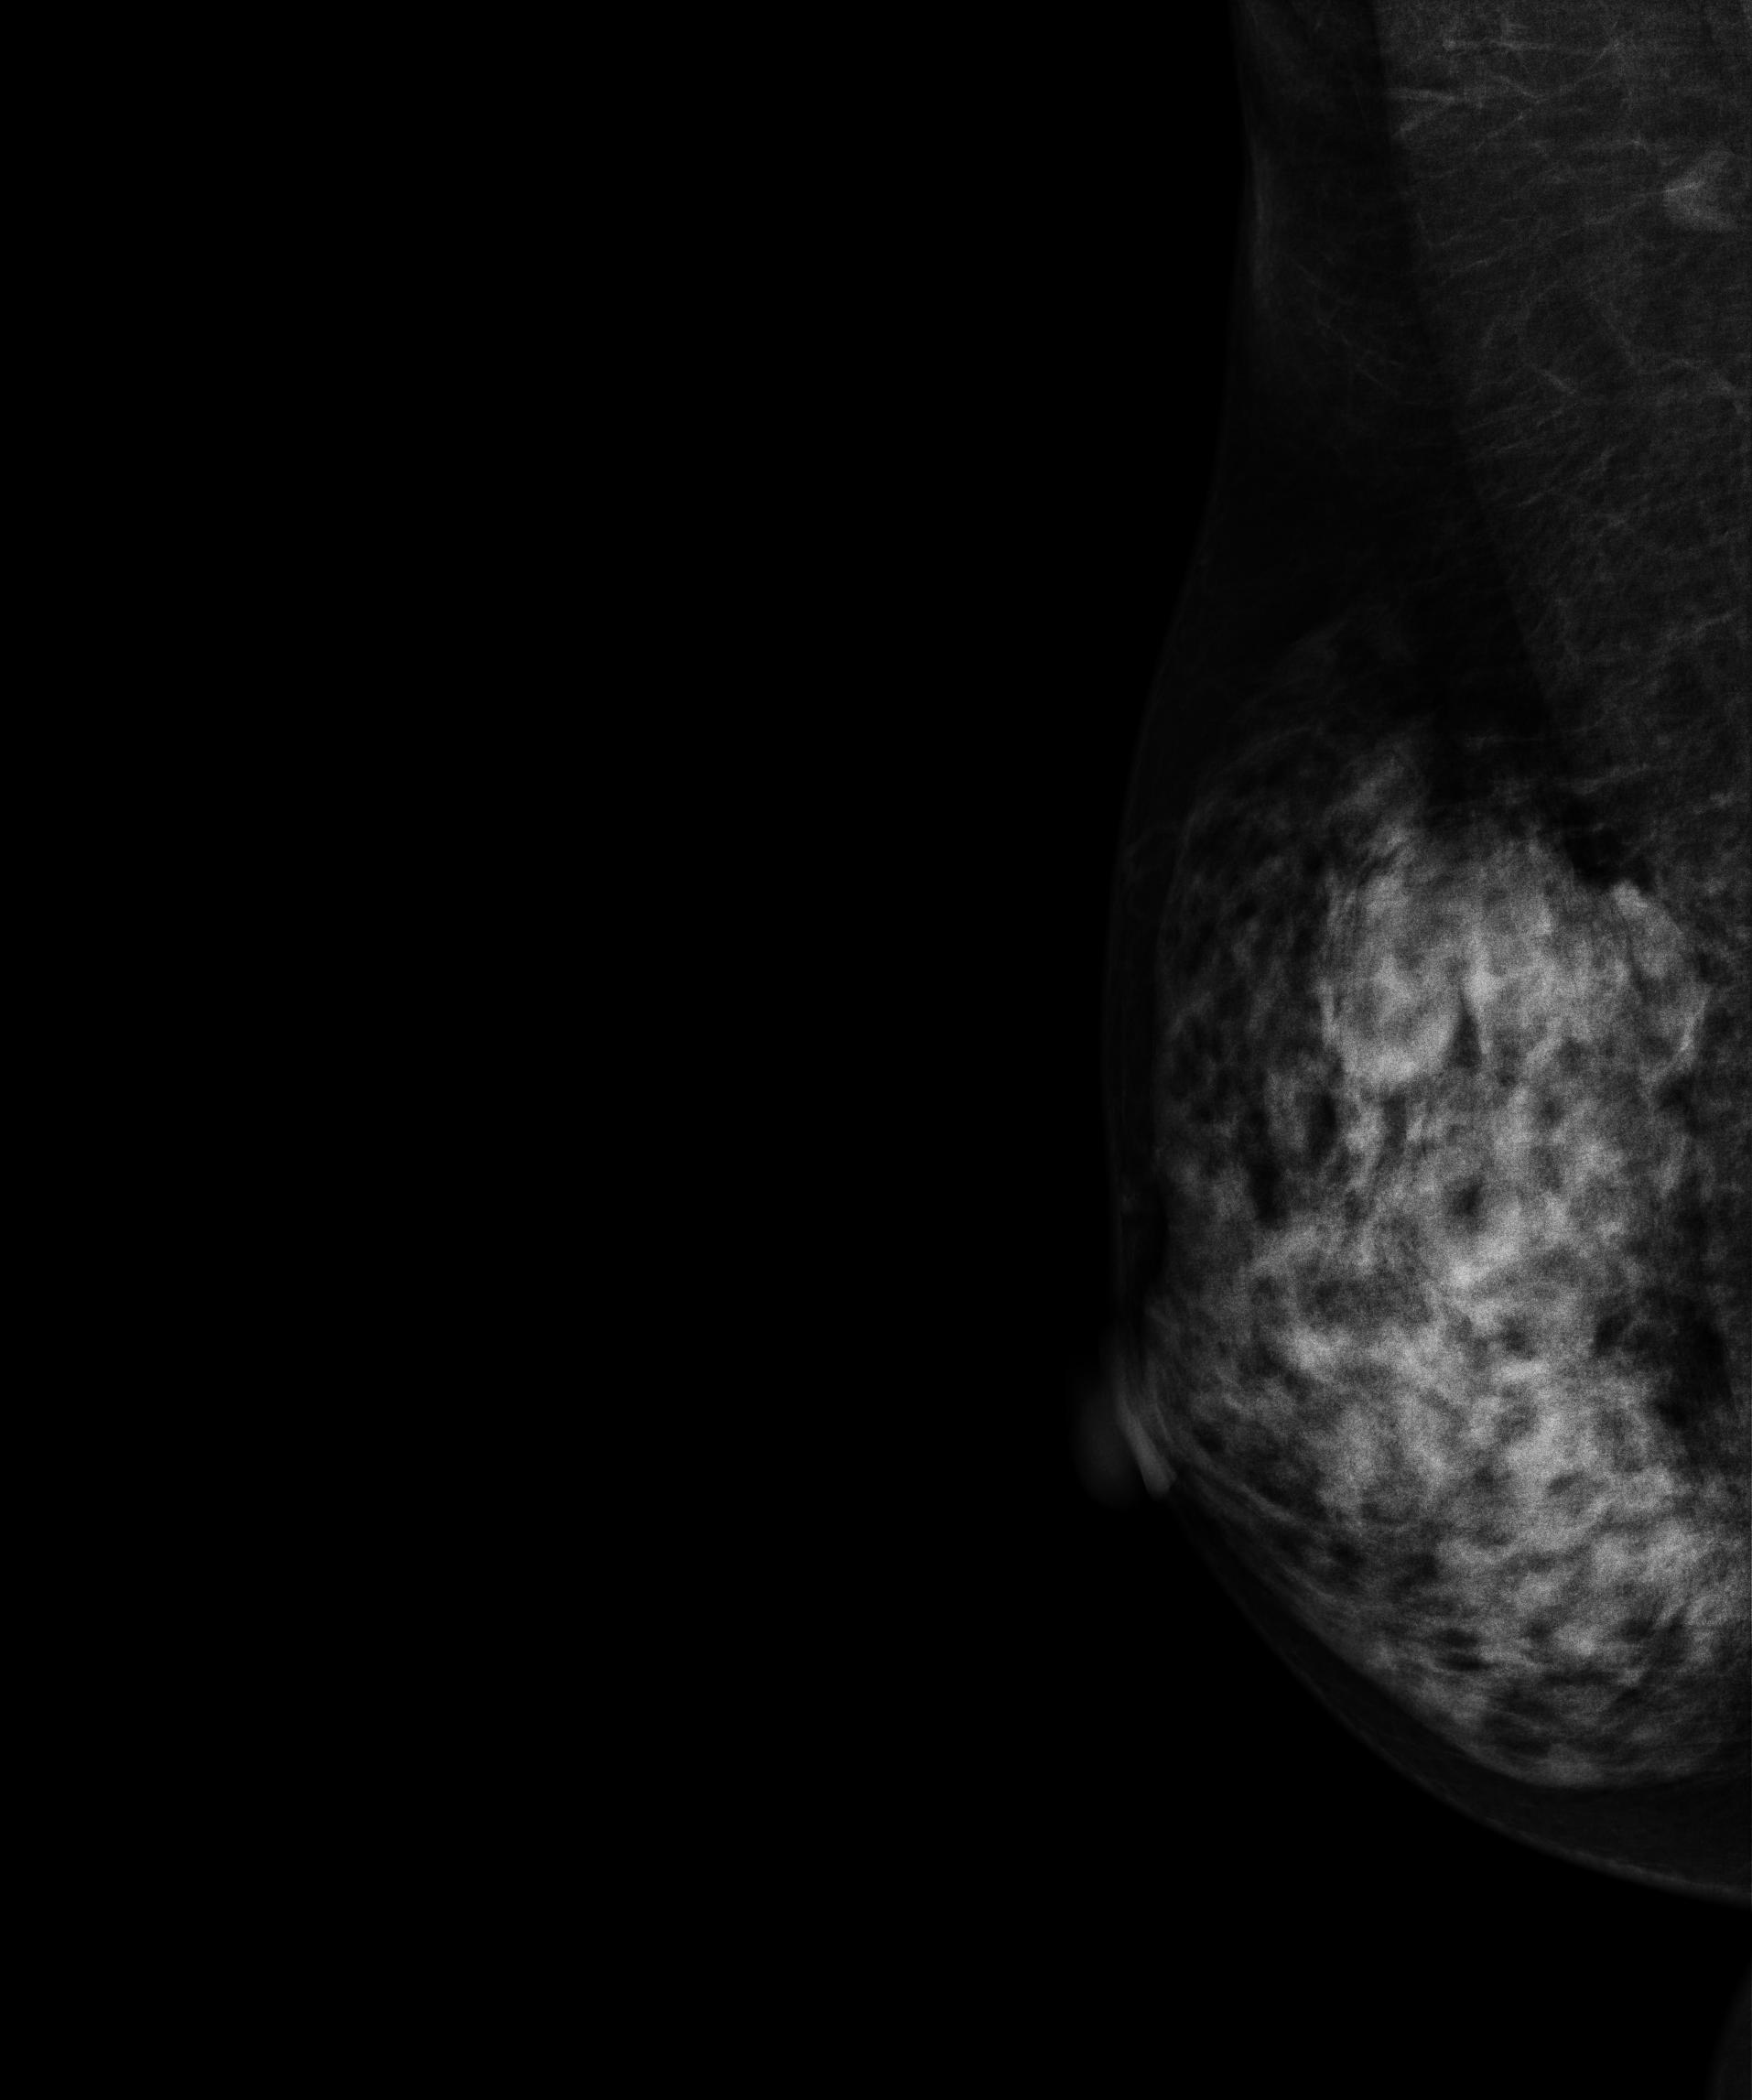
Mammogram, right breast, medio-lateral oblique view. 46-year-old patient.
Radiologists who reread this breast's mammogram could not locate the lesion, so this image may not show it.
This breast has a mass, histologically confirmed benign.